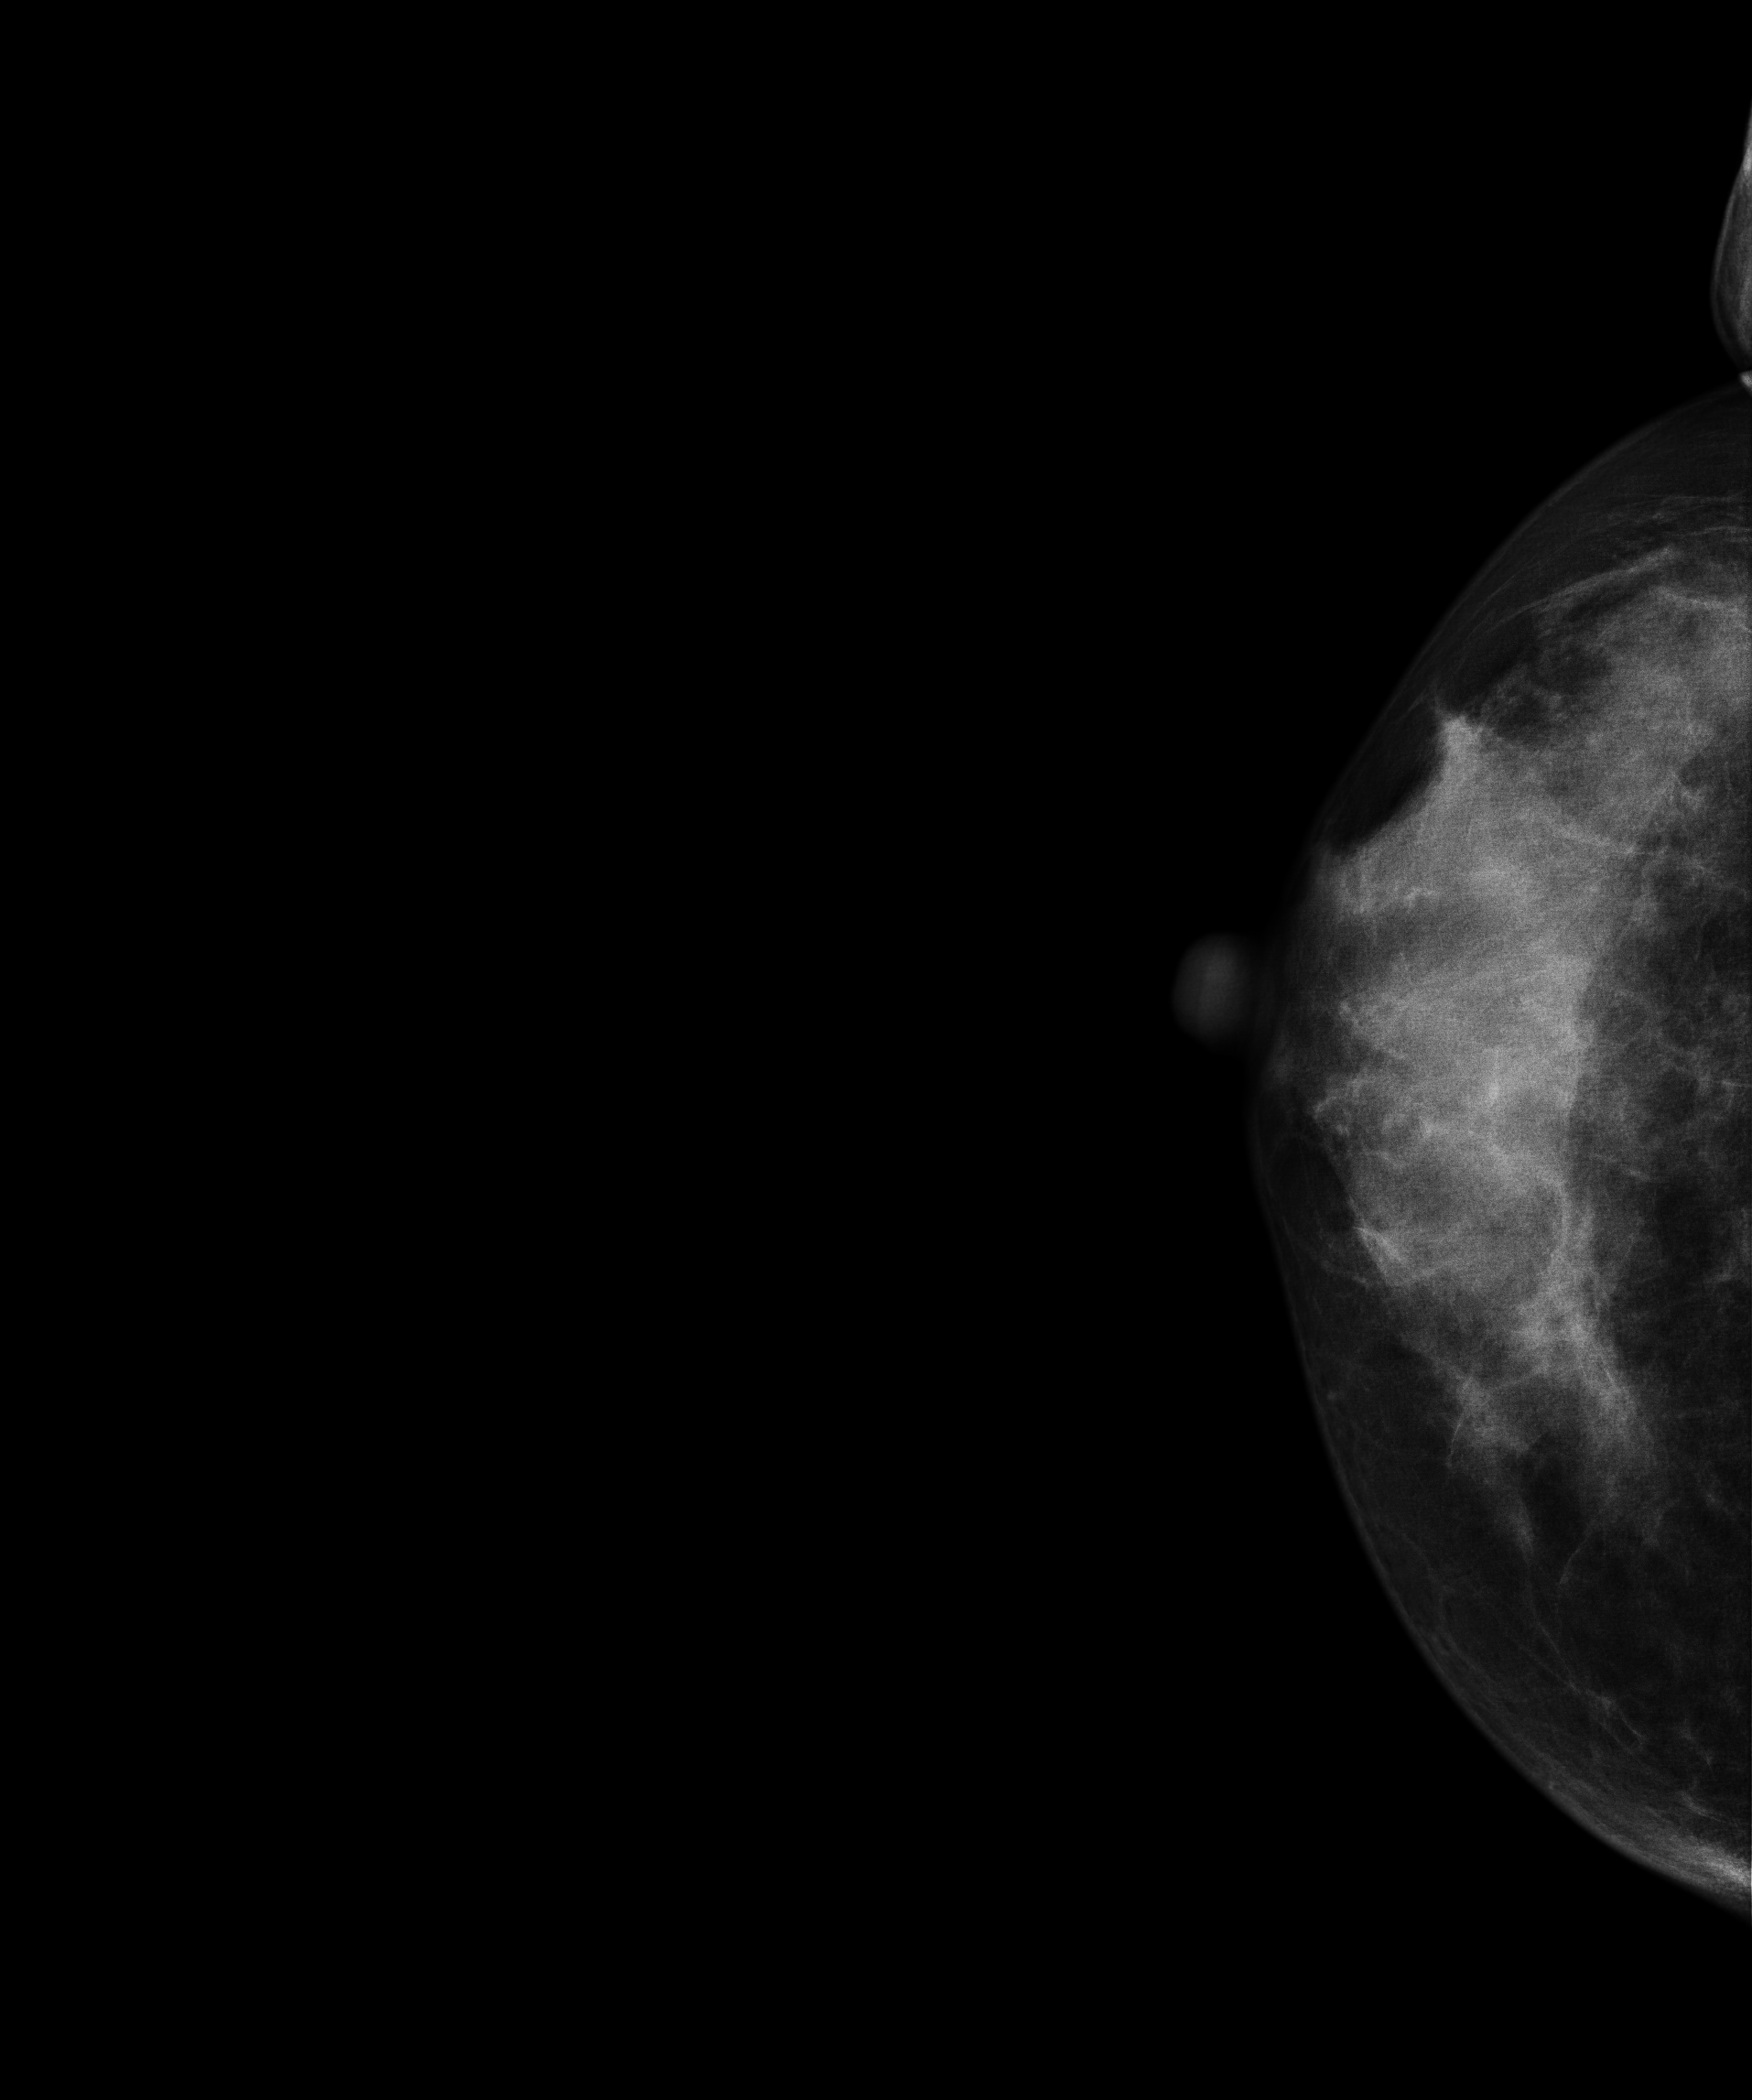
Digital mammography. Right breast, CC projection. Patient age 49.
Contralateral breast — no documented abnormality on this side.